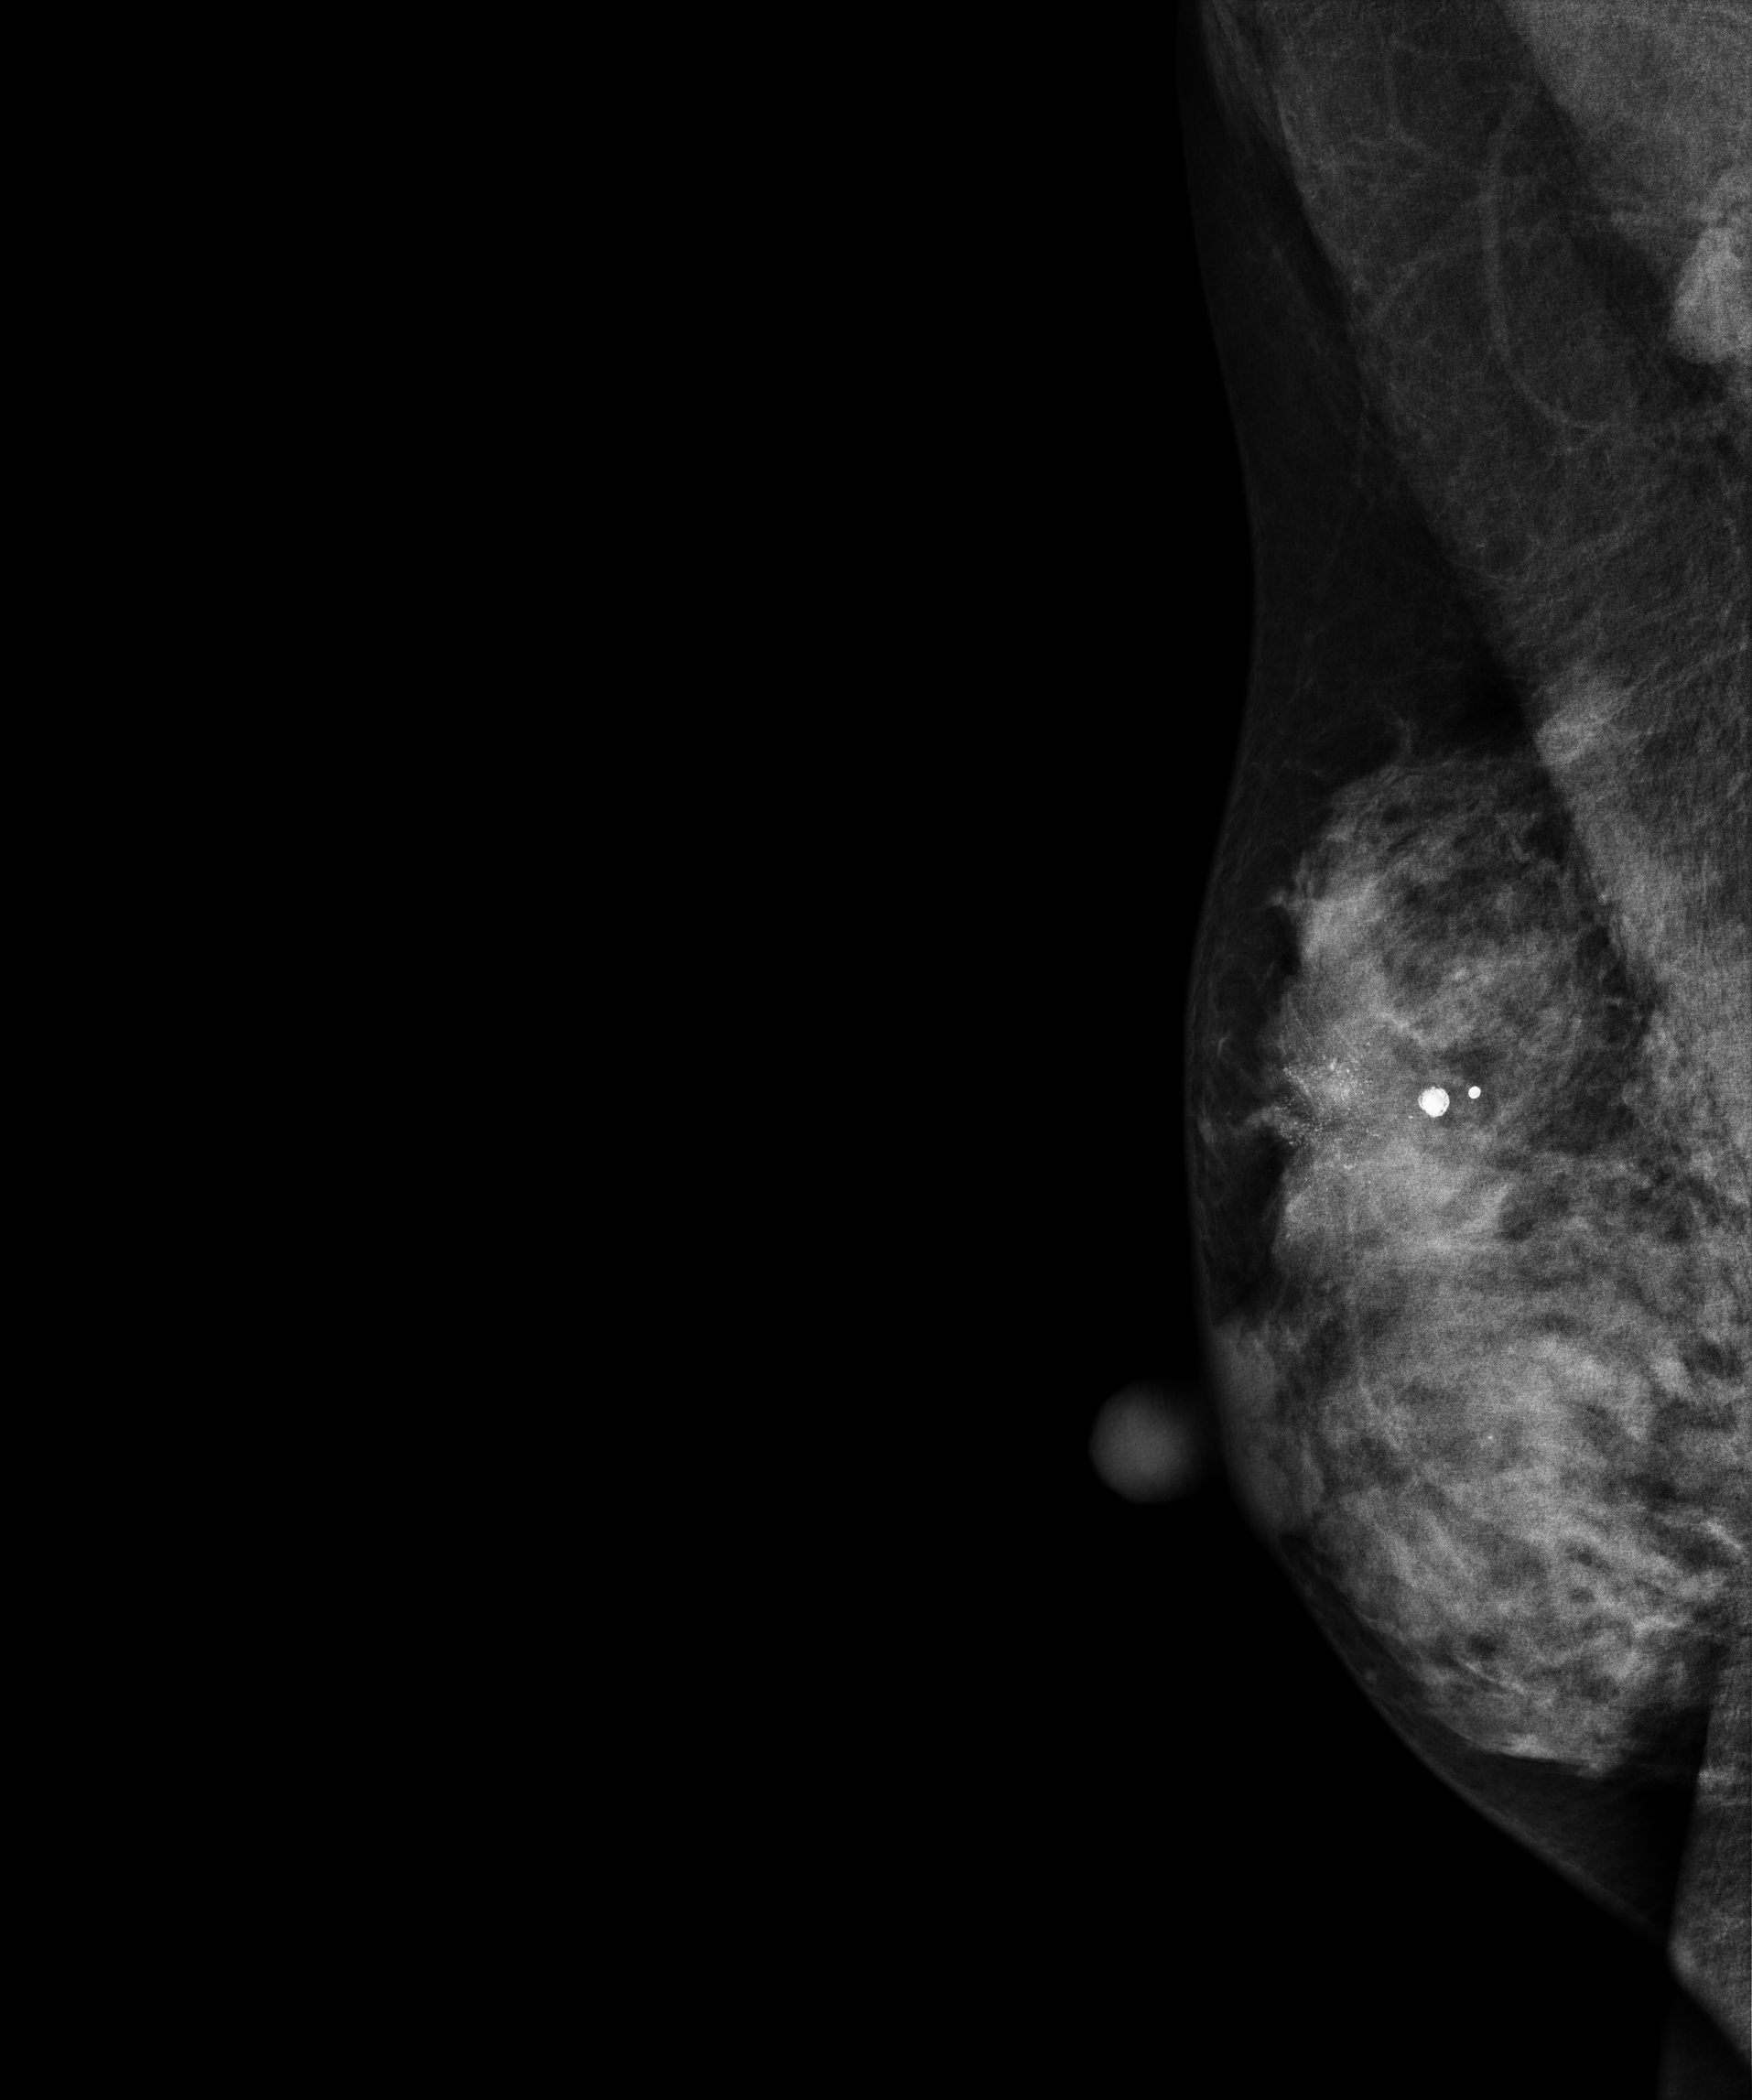
Digital mammography. Right breast, MLO projection. Patient age 39.
This breast has calcifications, pathology-confirmed malignant.